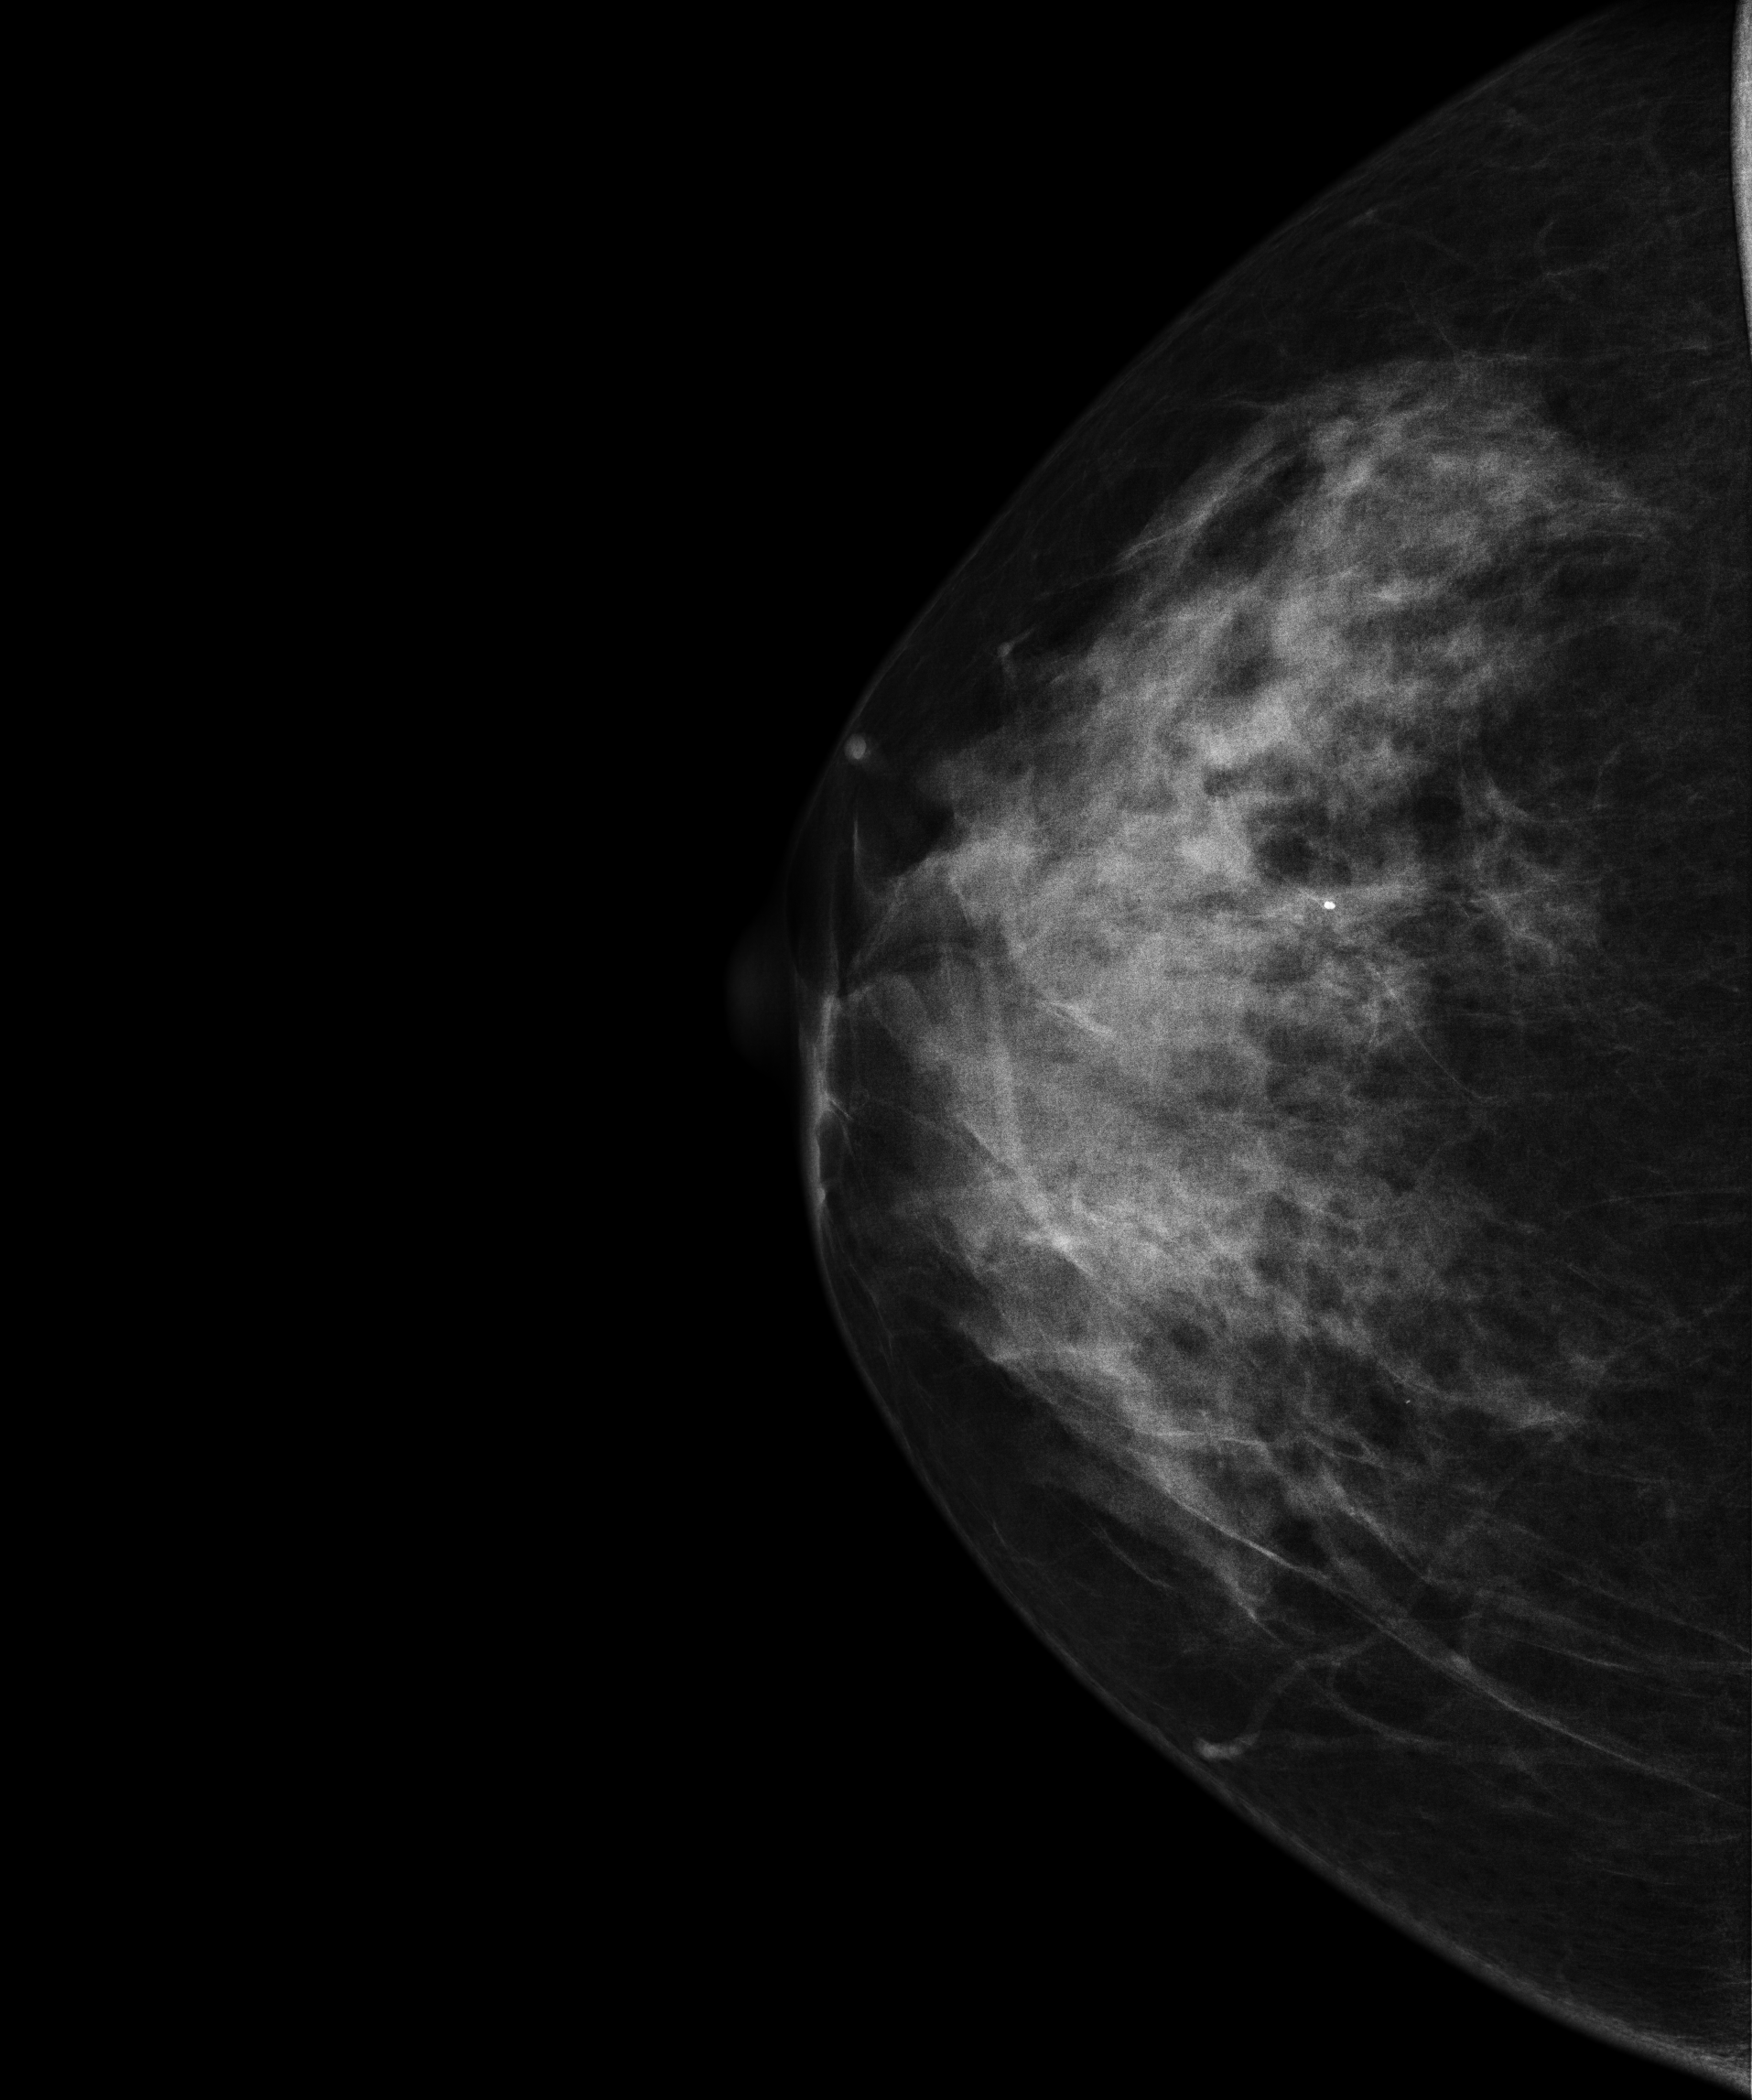
Mammogram — right cranio-caudal. 64 y/o patient.
Contralateral breast — no documented abnormality on this side.